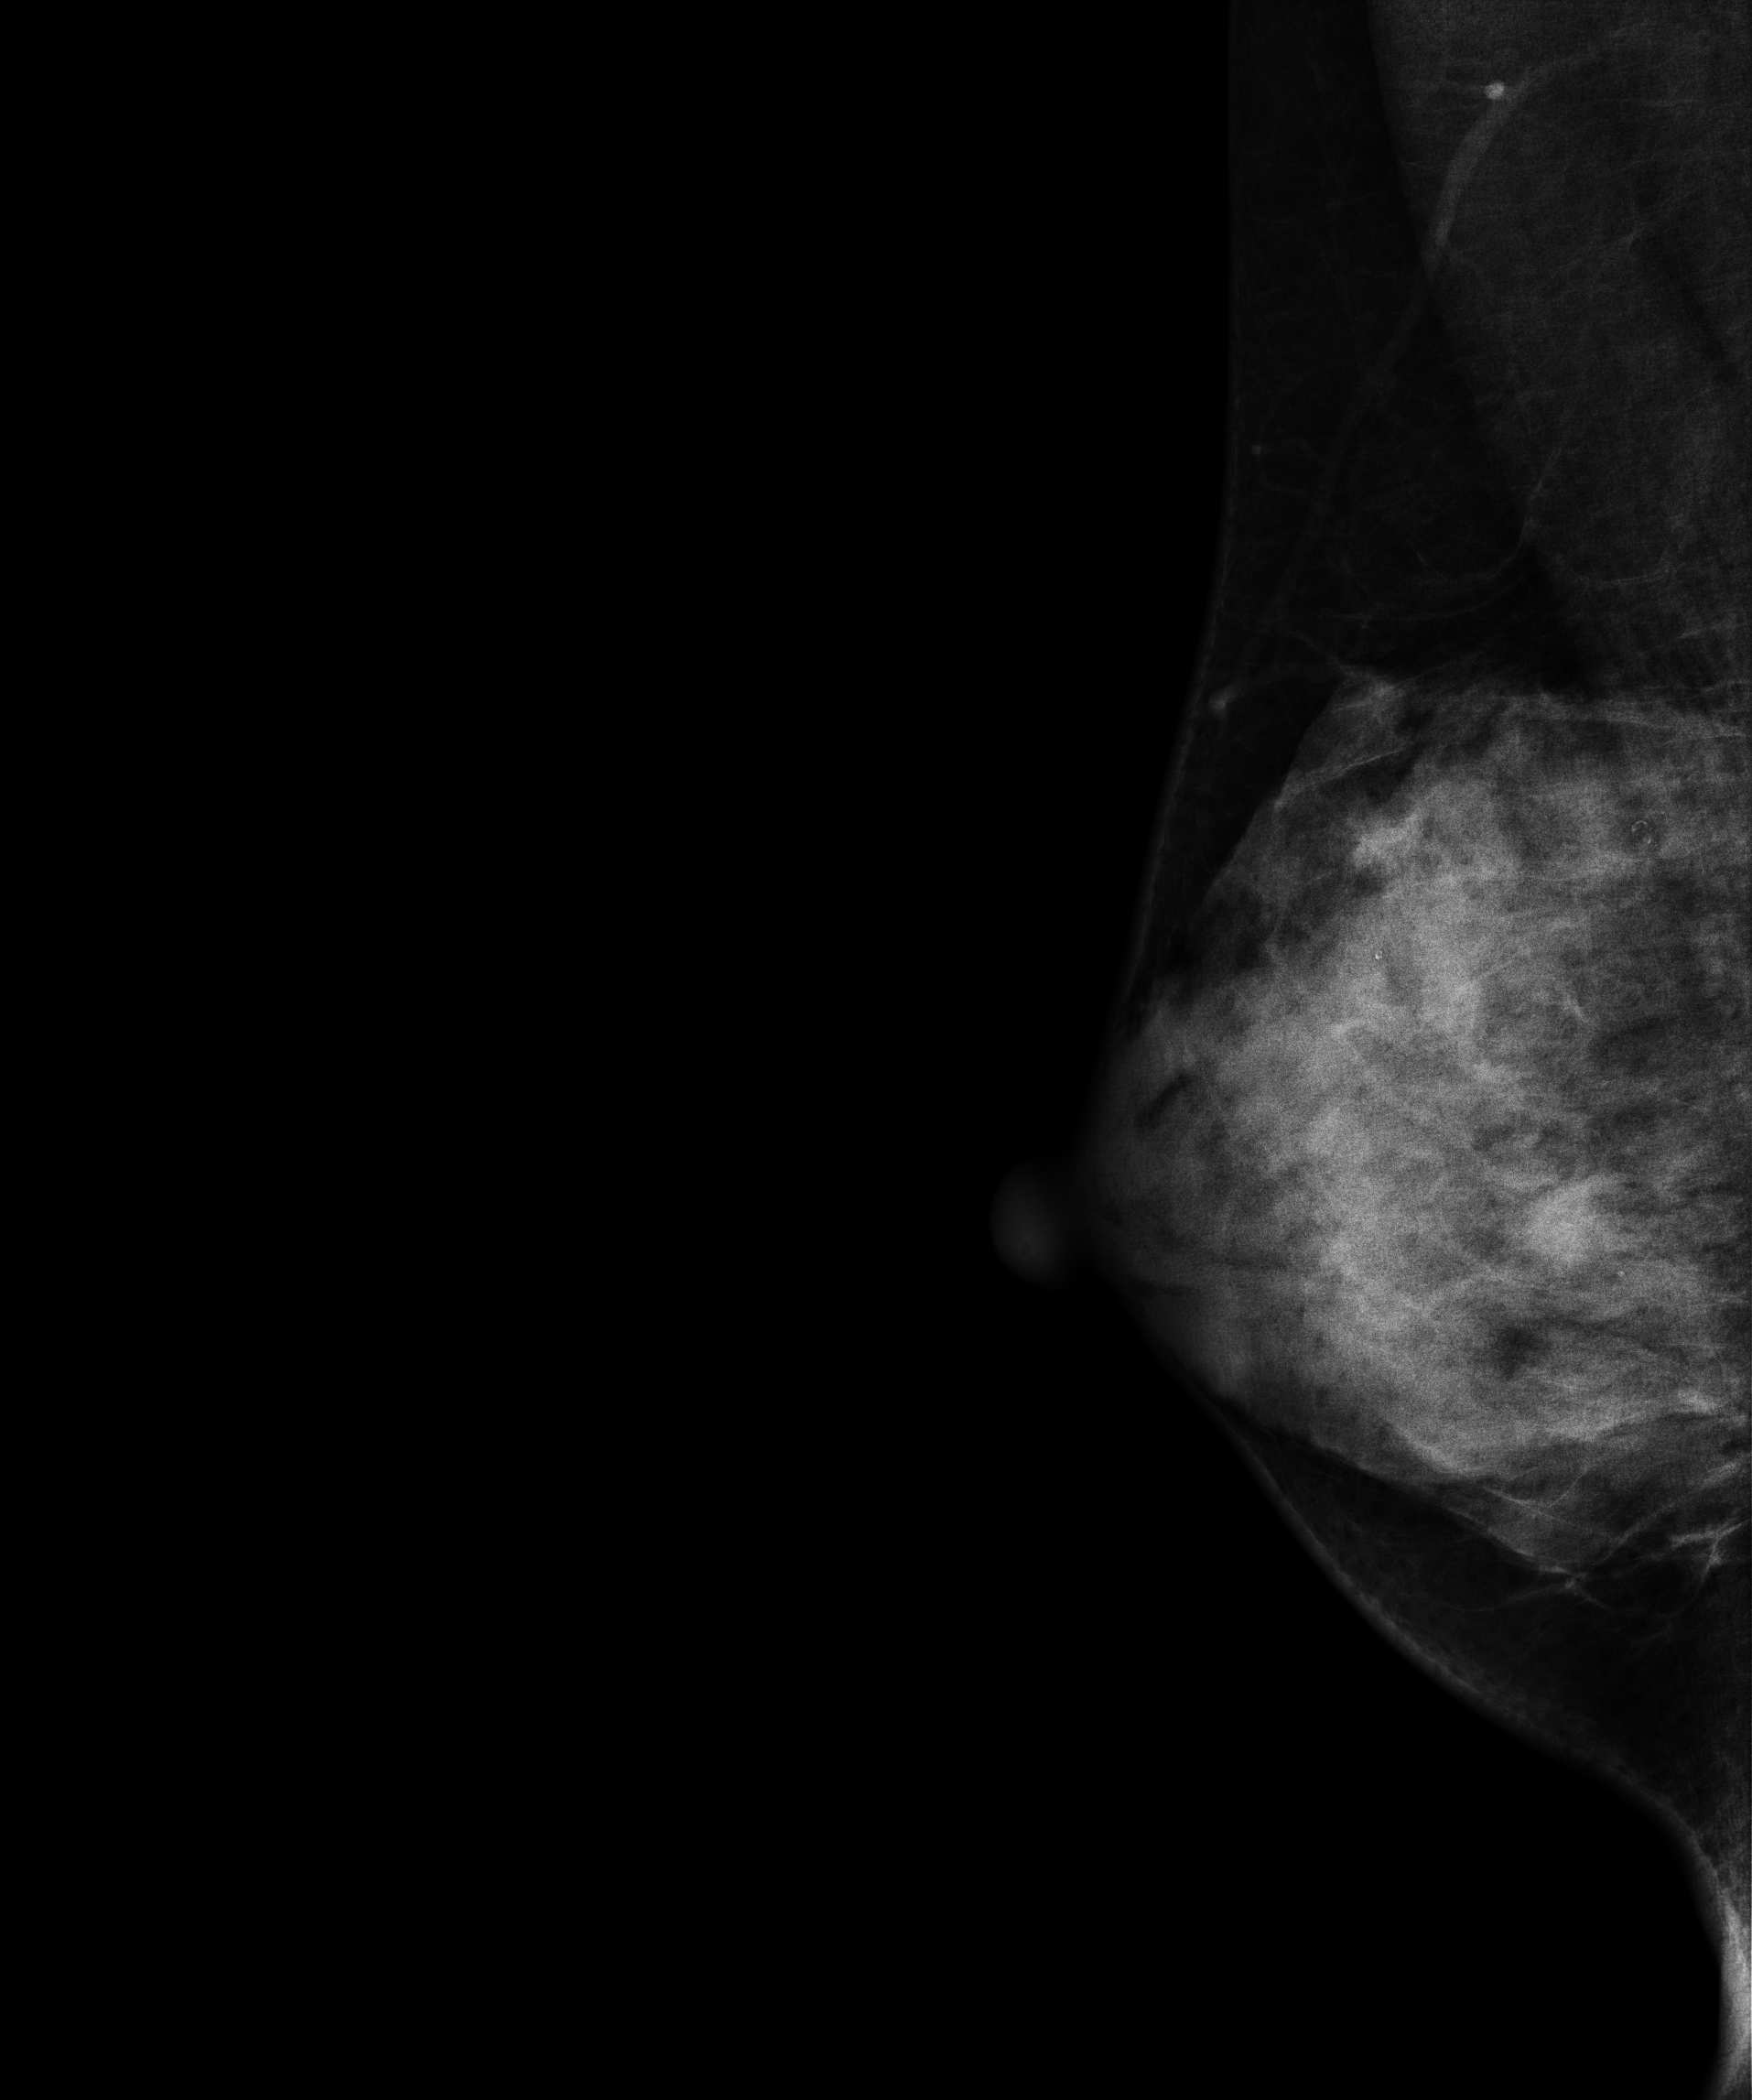
Mammogram — right medio-lateral oblique. 44-year-old patient.
Contralateral breast — no documented abnormality on this side.